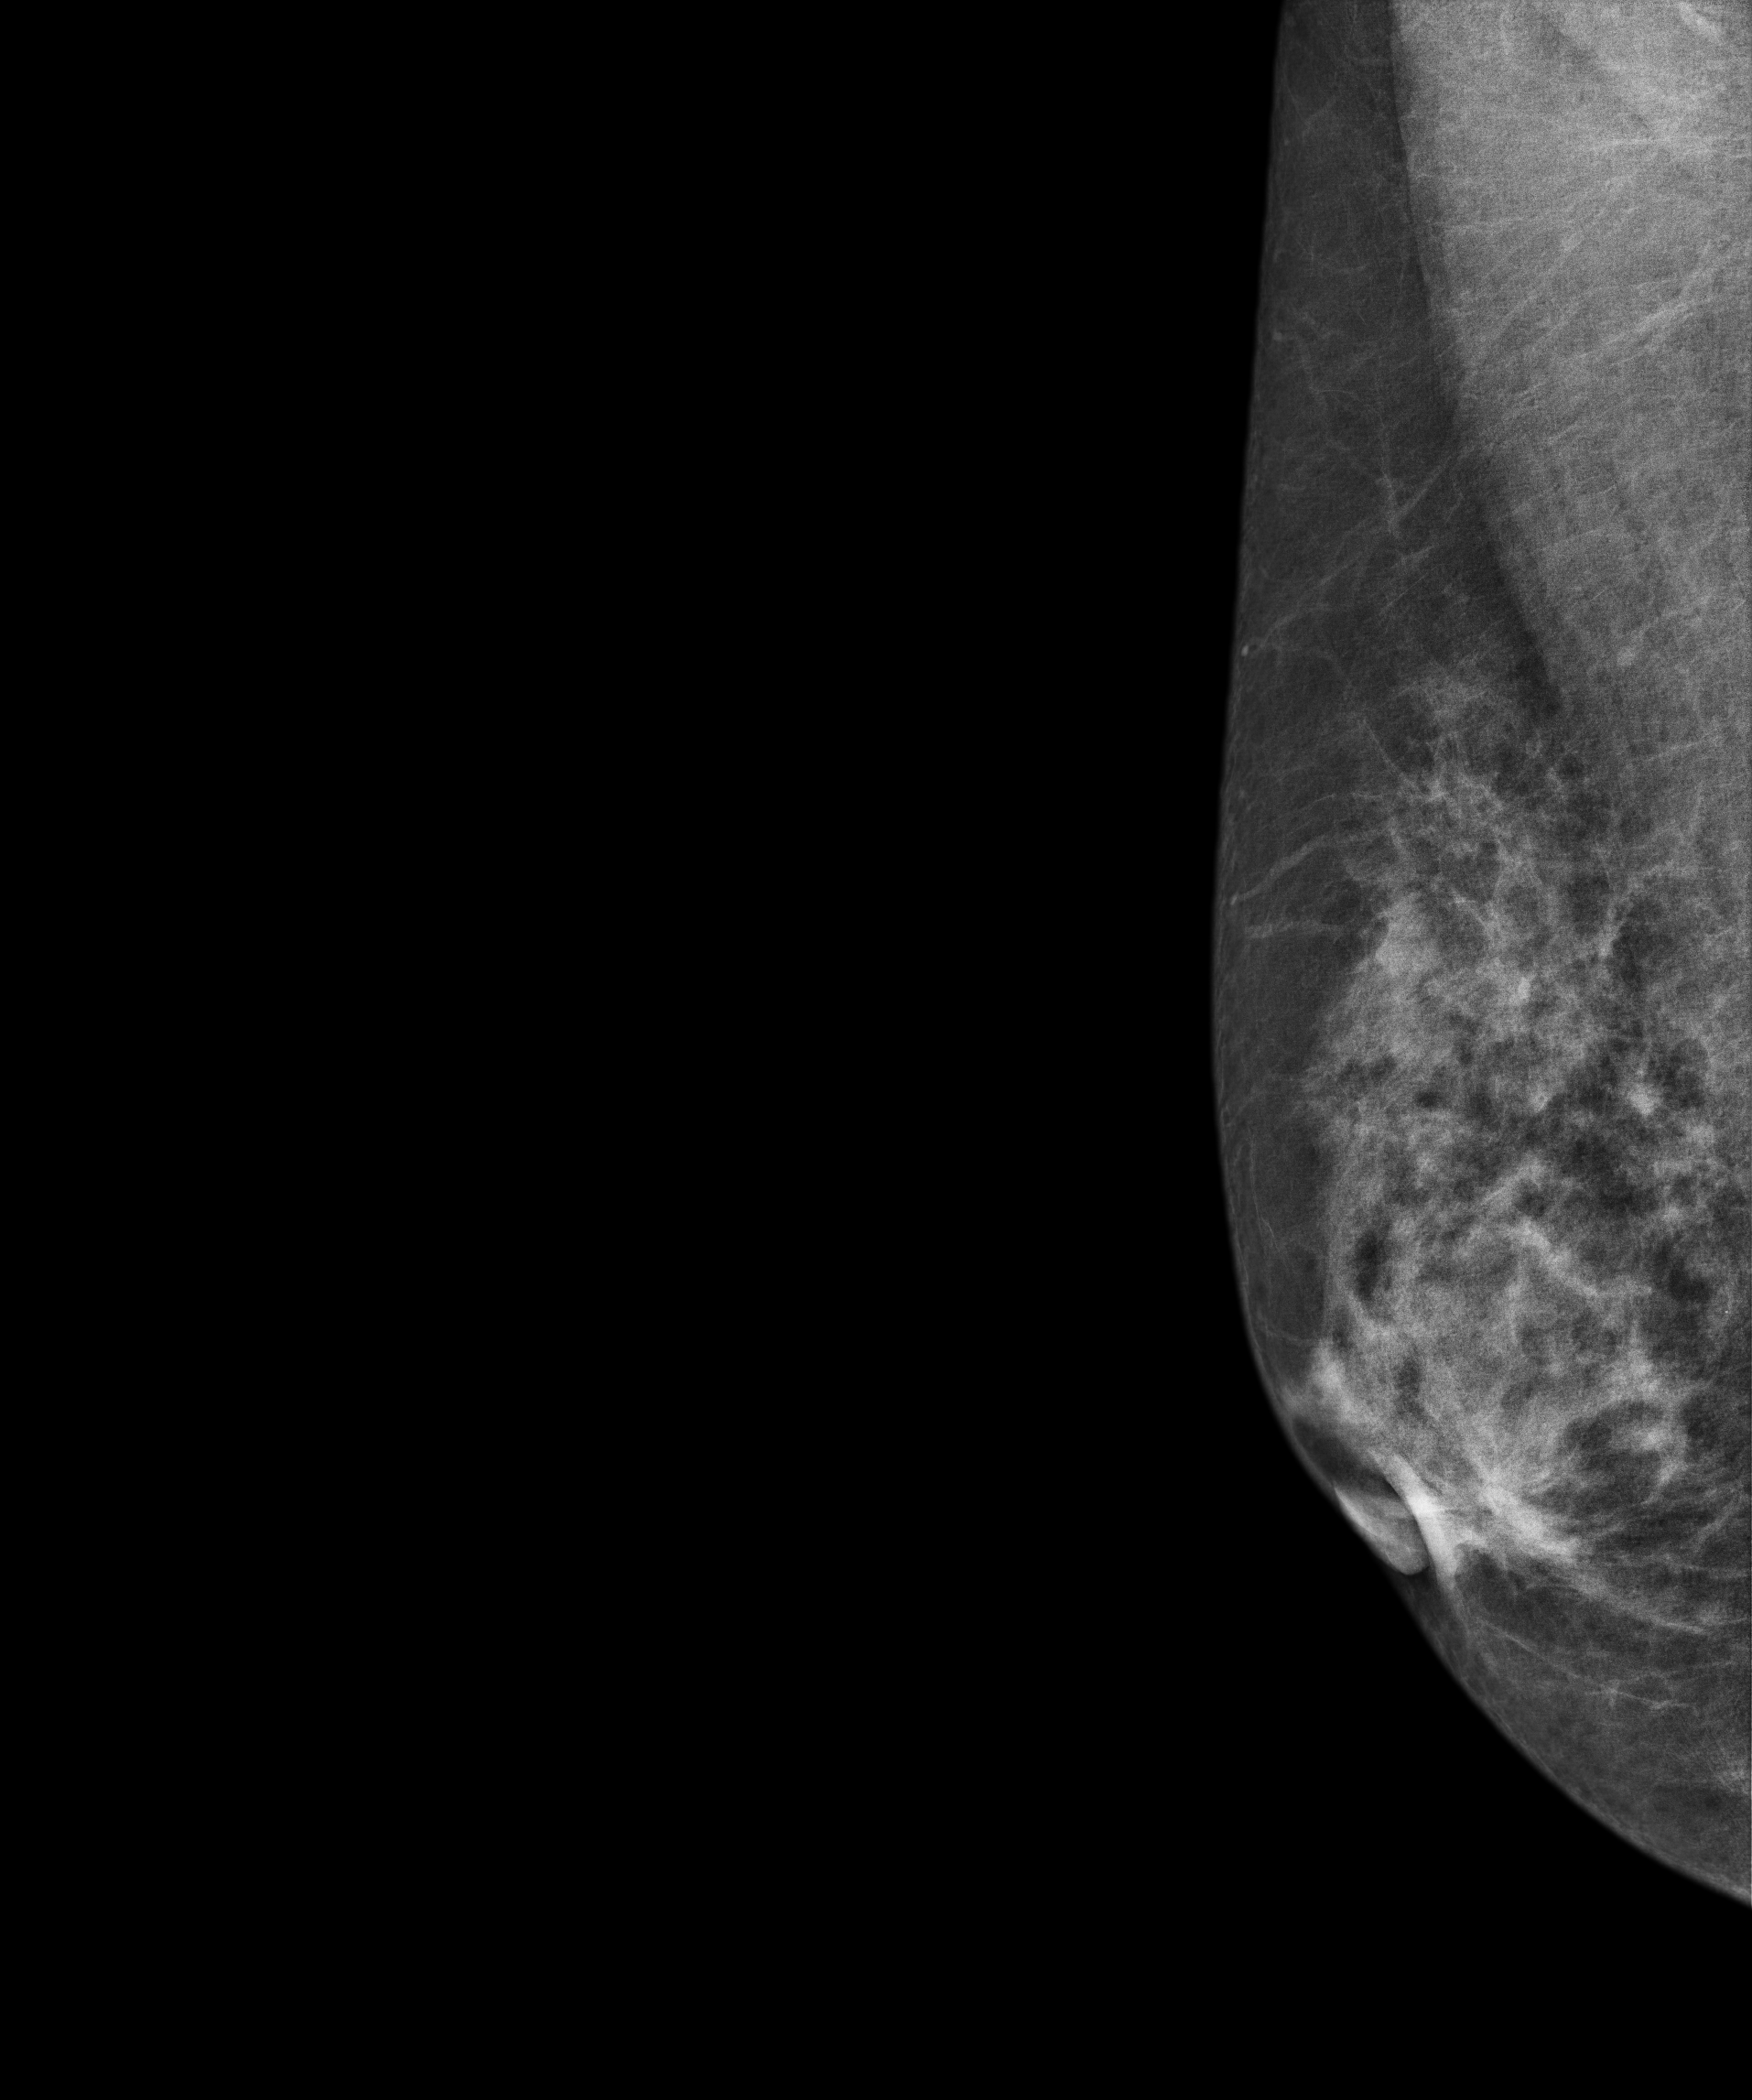
Mammogram, right breast, MLO view. 58 y/o patient.
This breast has a mass, histologically confirmed malignant. Molecular subtype: luminal B.